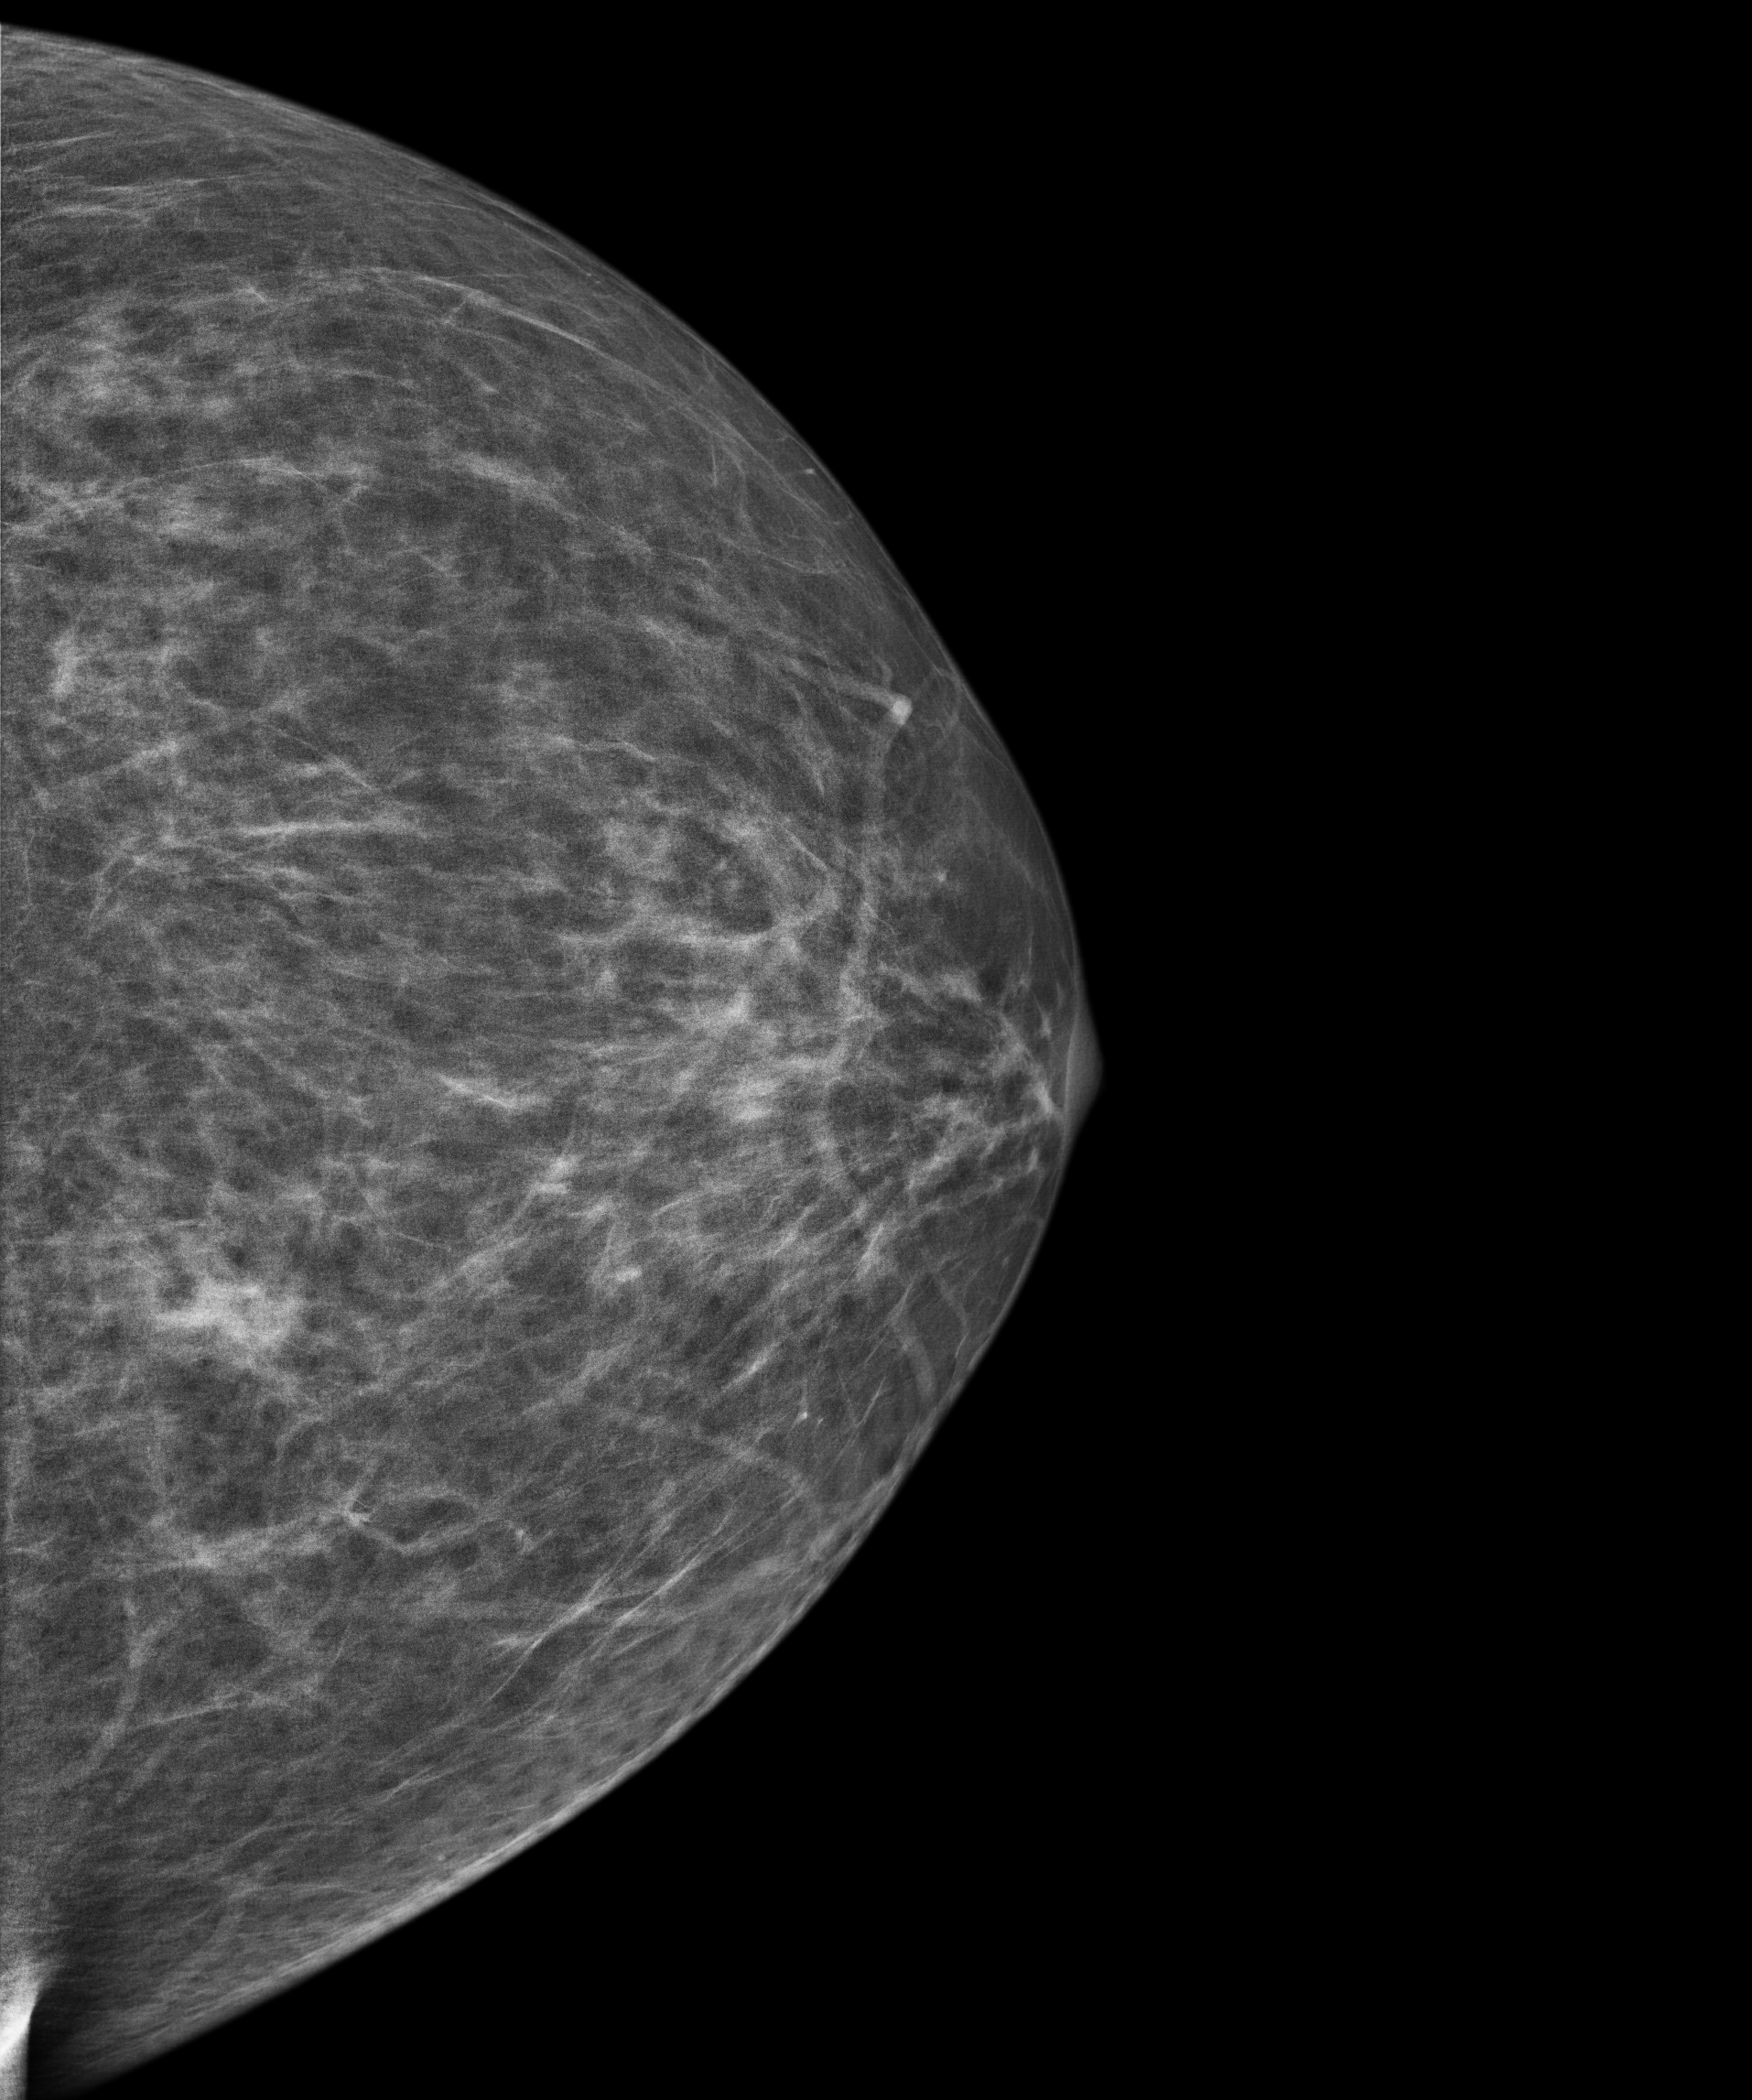
Mammogram, left breast, CC view. Patient age 68.
Contralateral breast — no documented abnormality on this side.